Left-breast mammogram, medio-lateral oblique. Patient age 47.
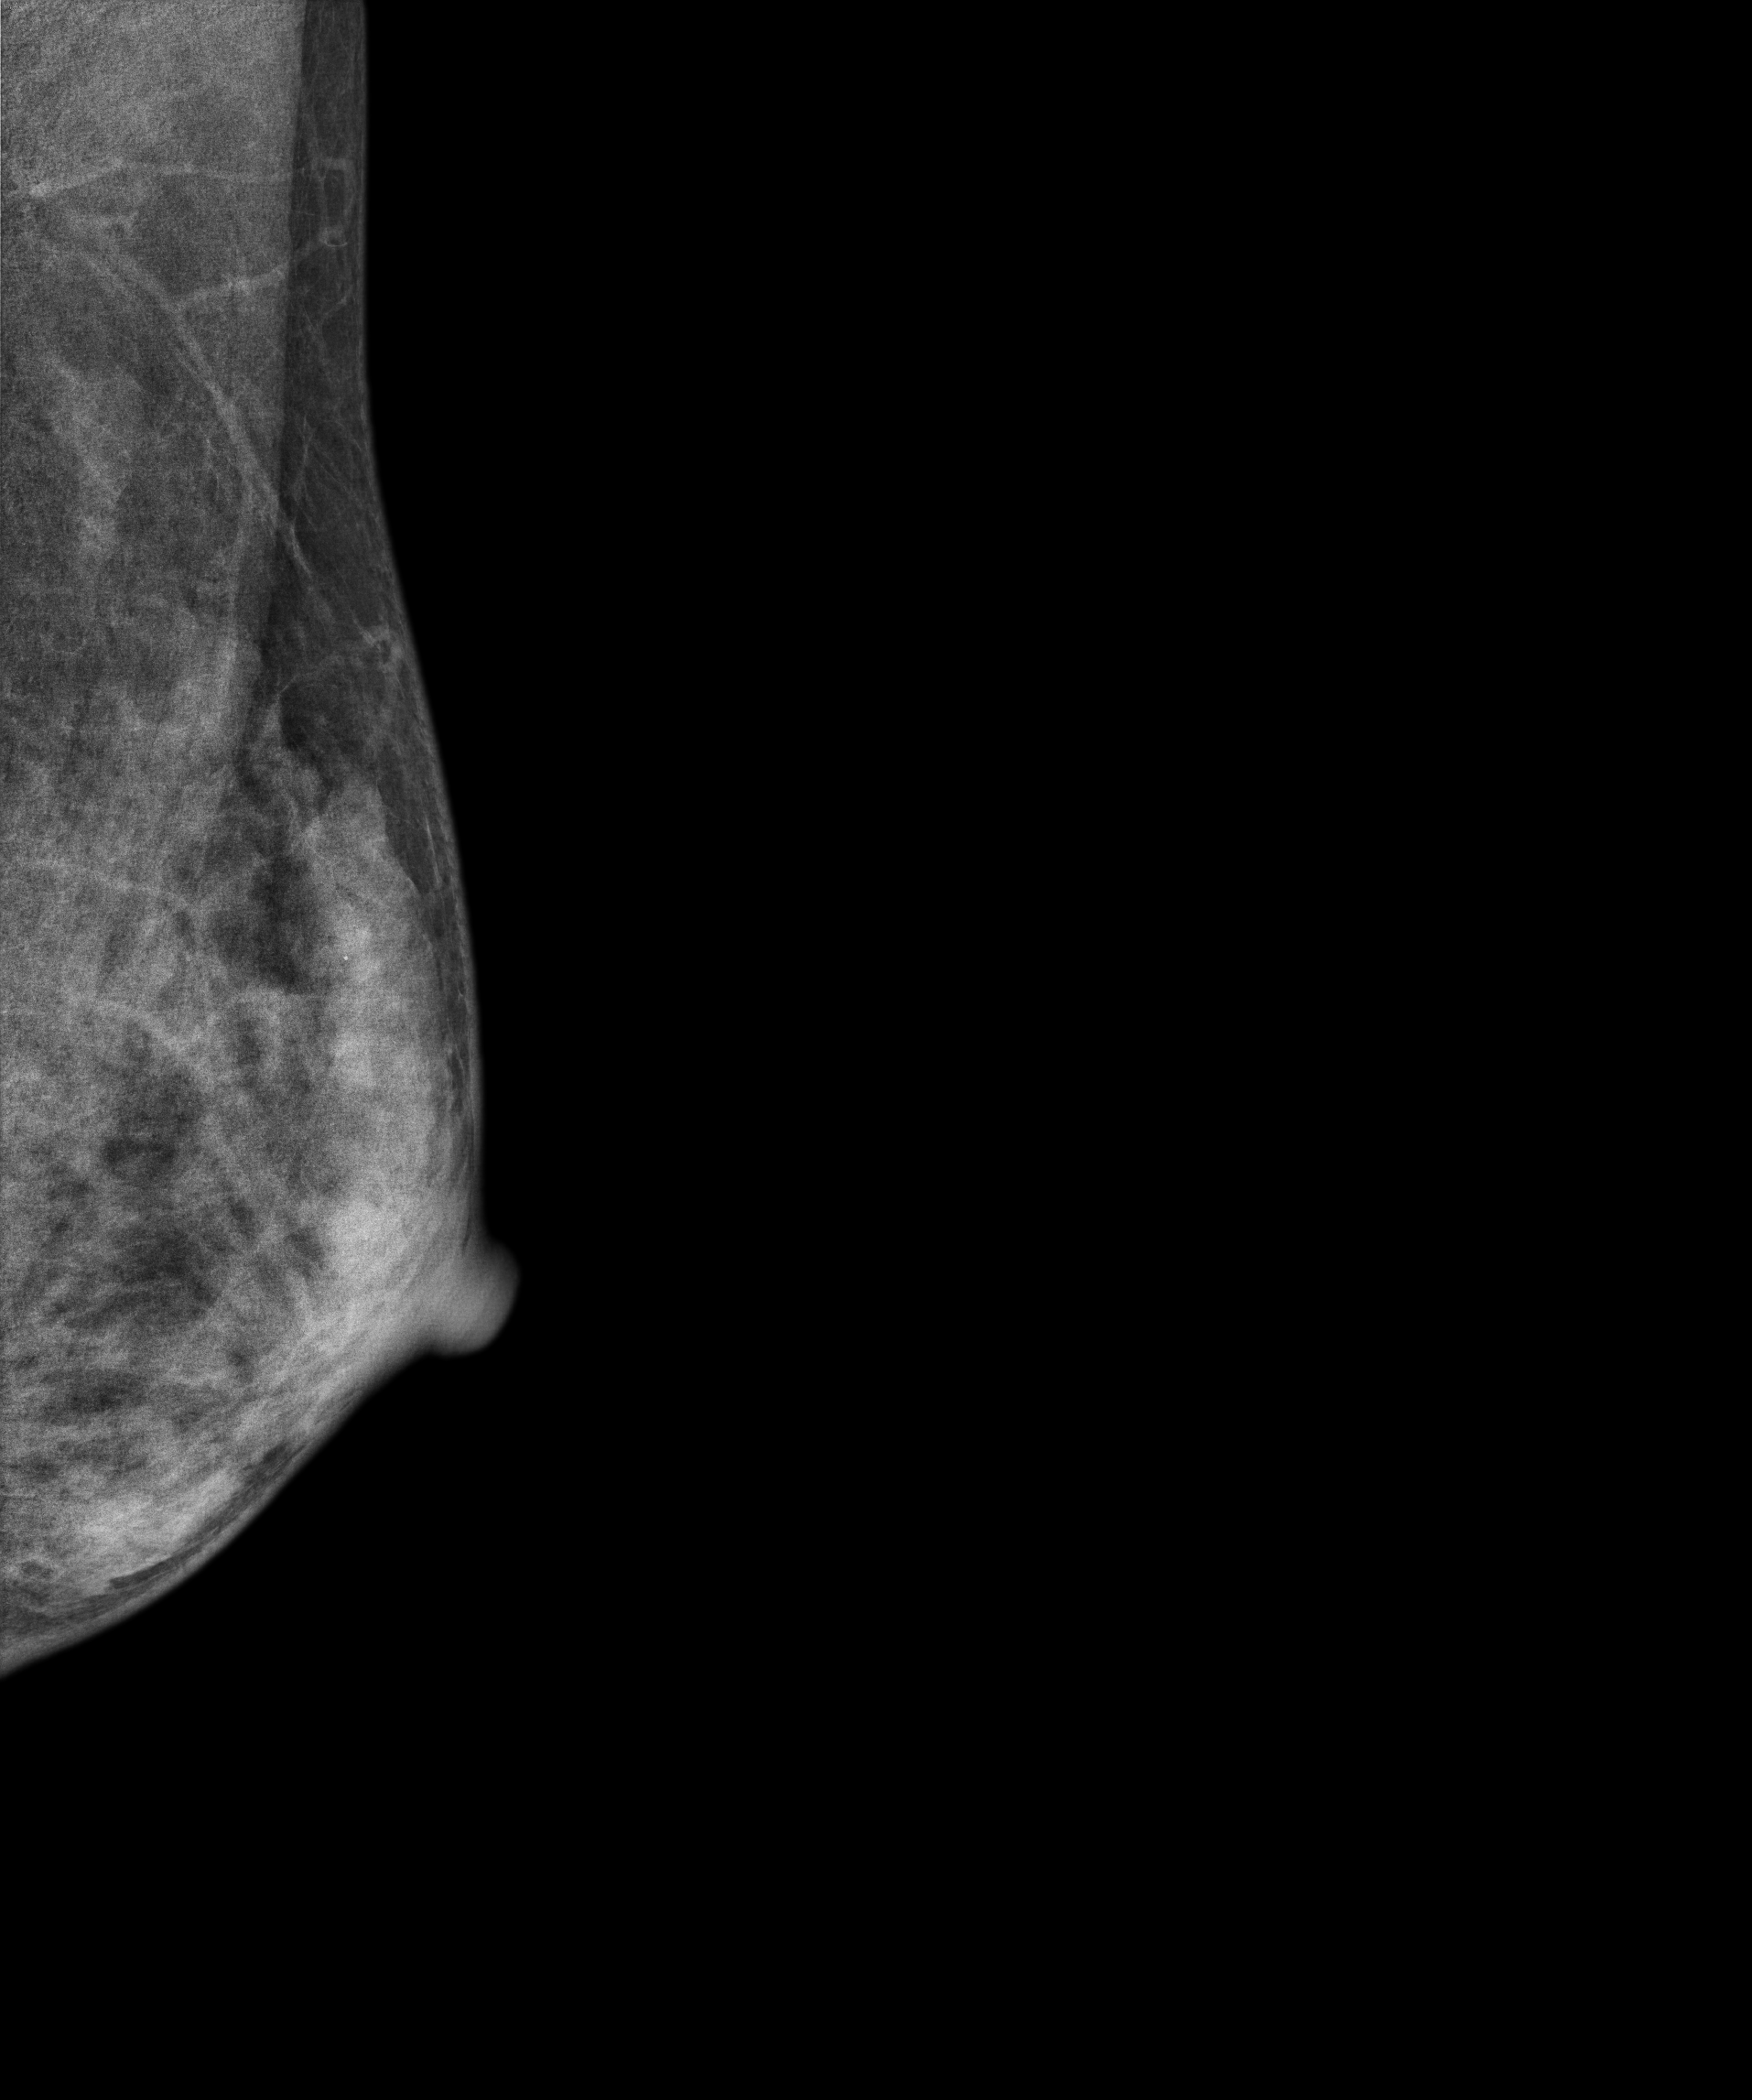
Contralateral breast — no documented abnormality on this side.